MLO mammogram of the left breast. Patient age 37.
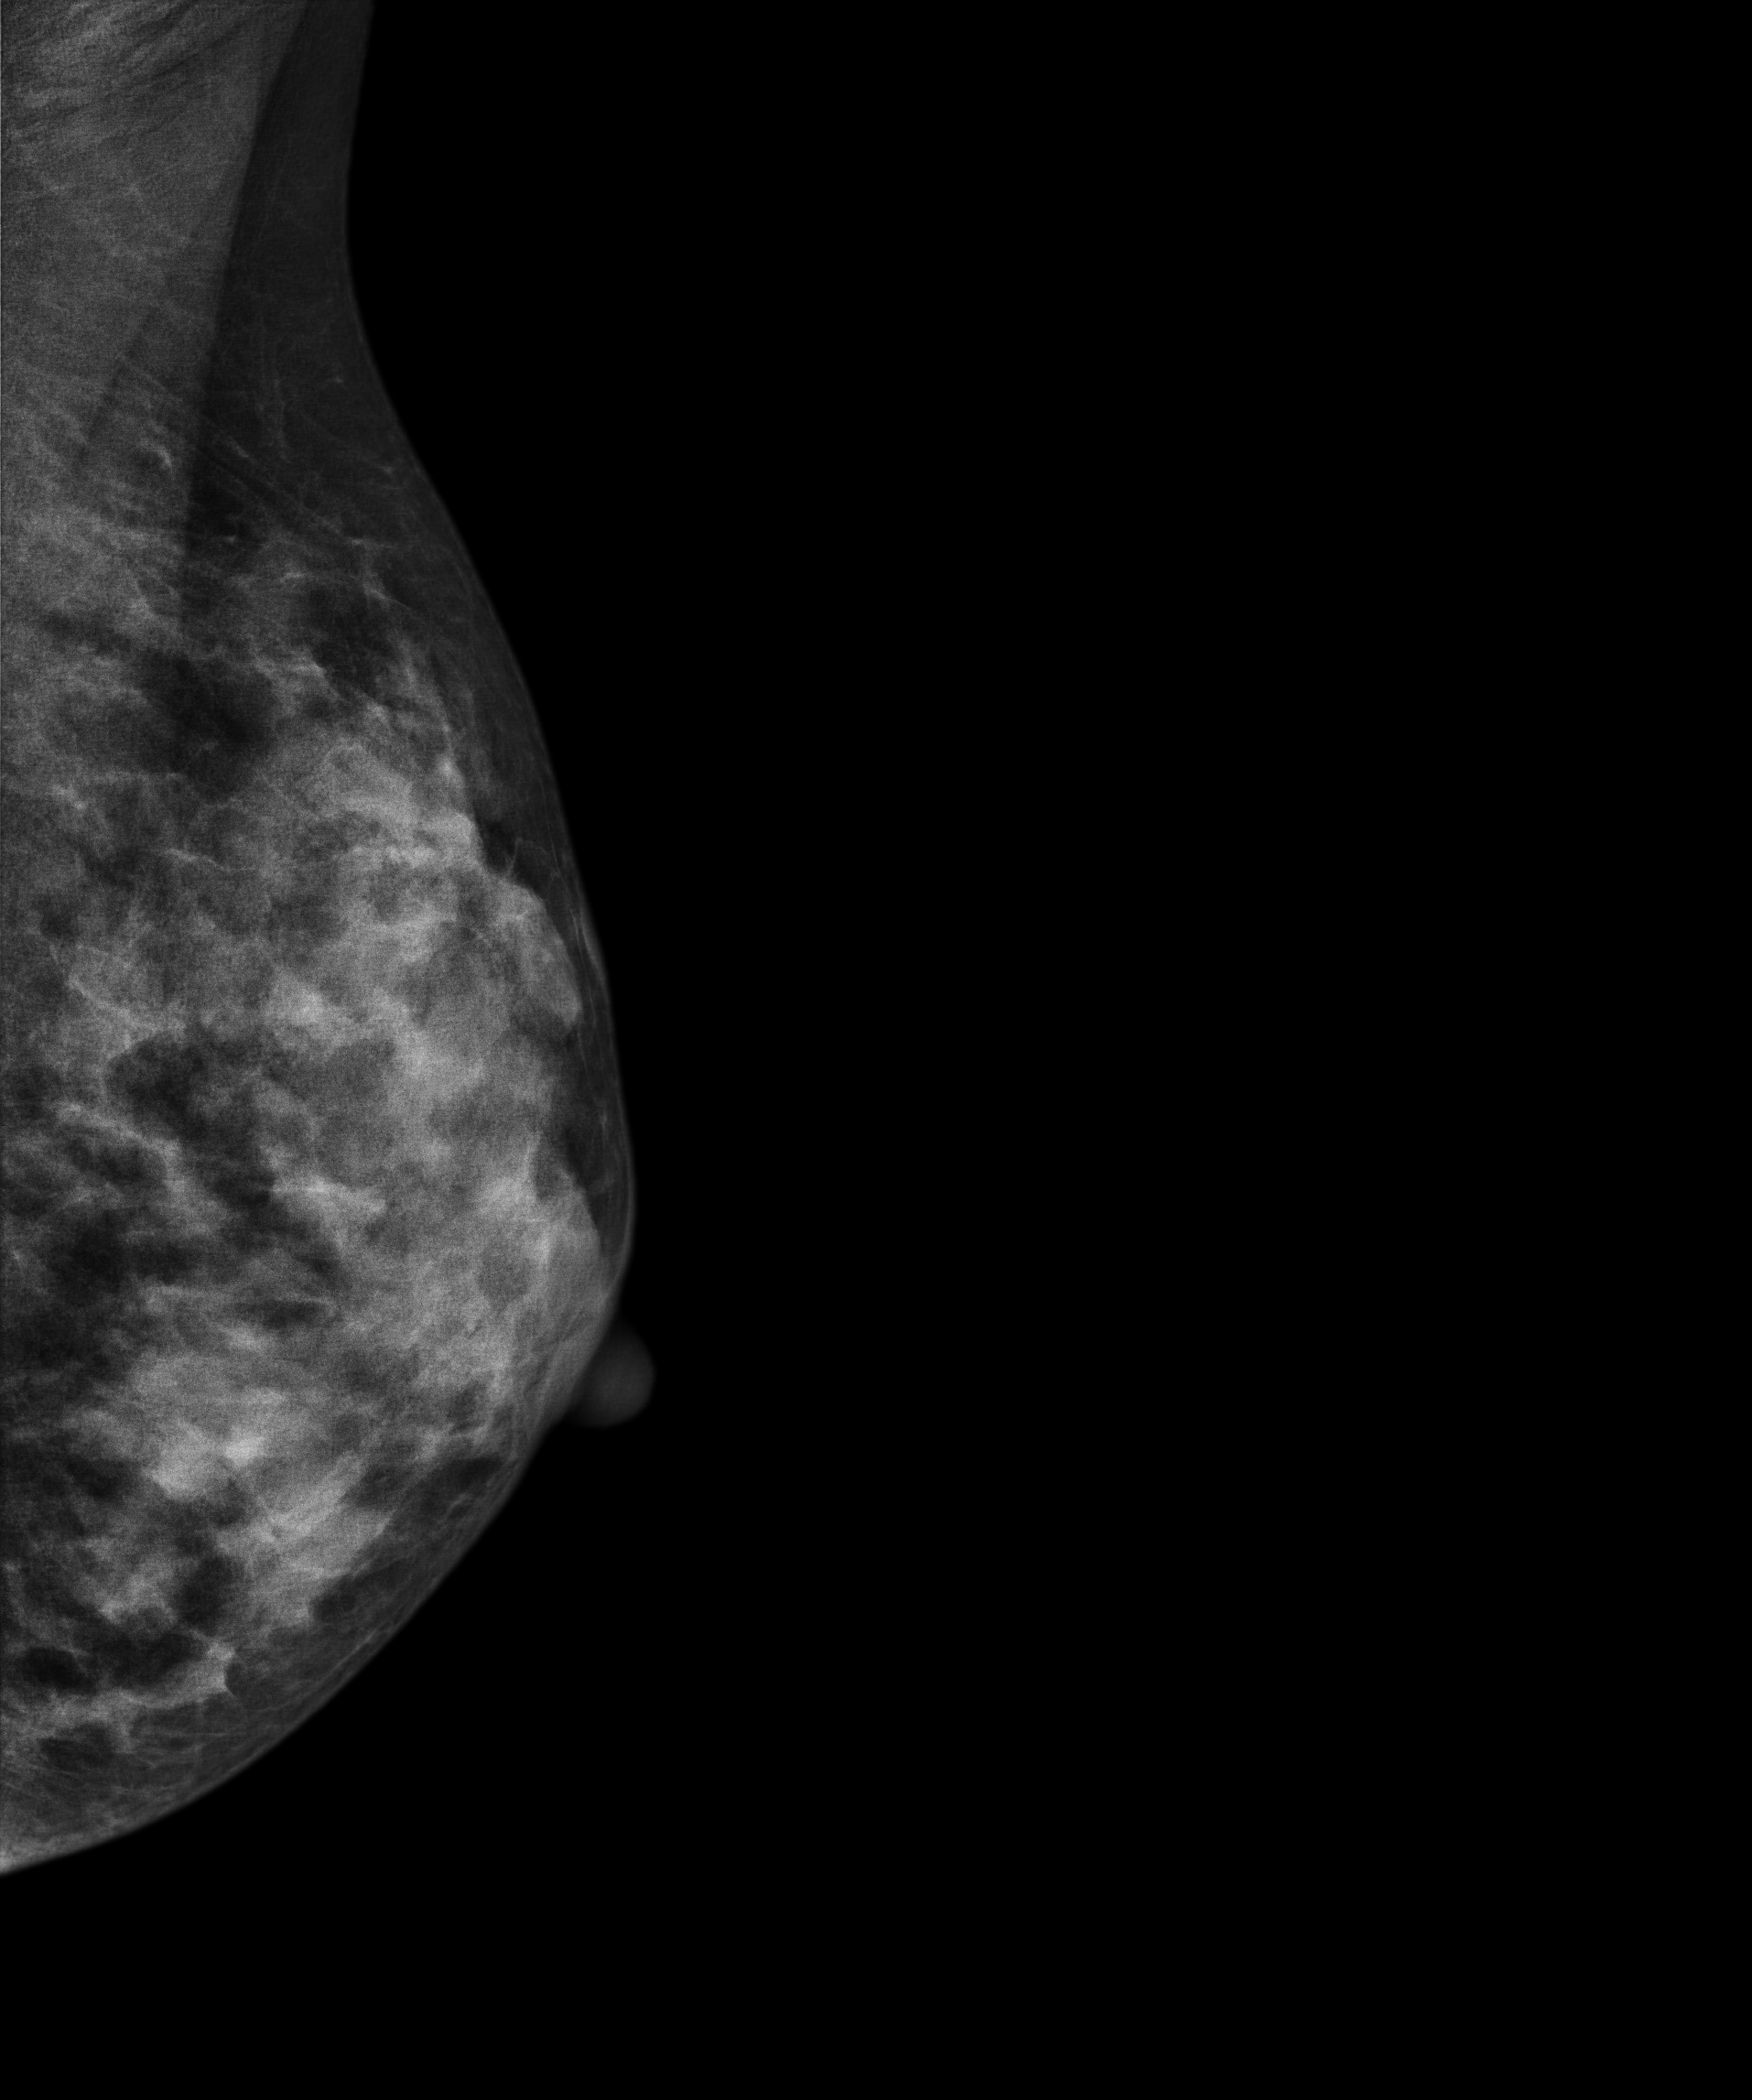
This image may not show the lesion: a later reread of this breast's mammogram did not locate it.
This breast has a mass, biopsy-confirmed benign.